Right-breast mammogram, CC. 38-year-old patient.
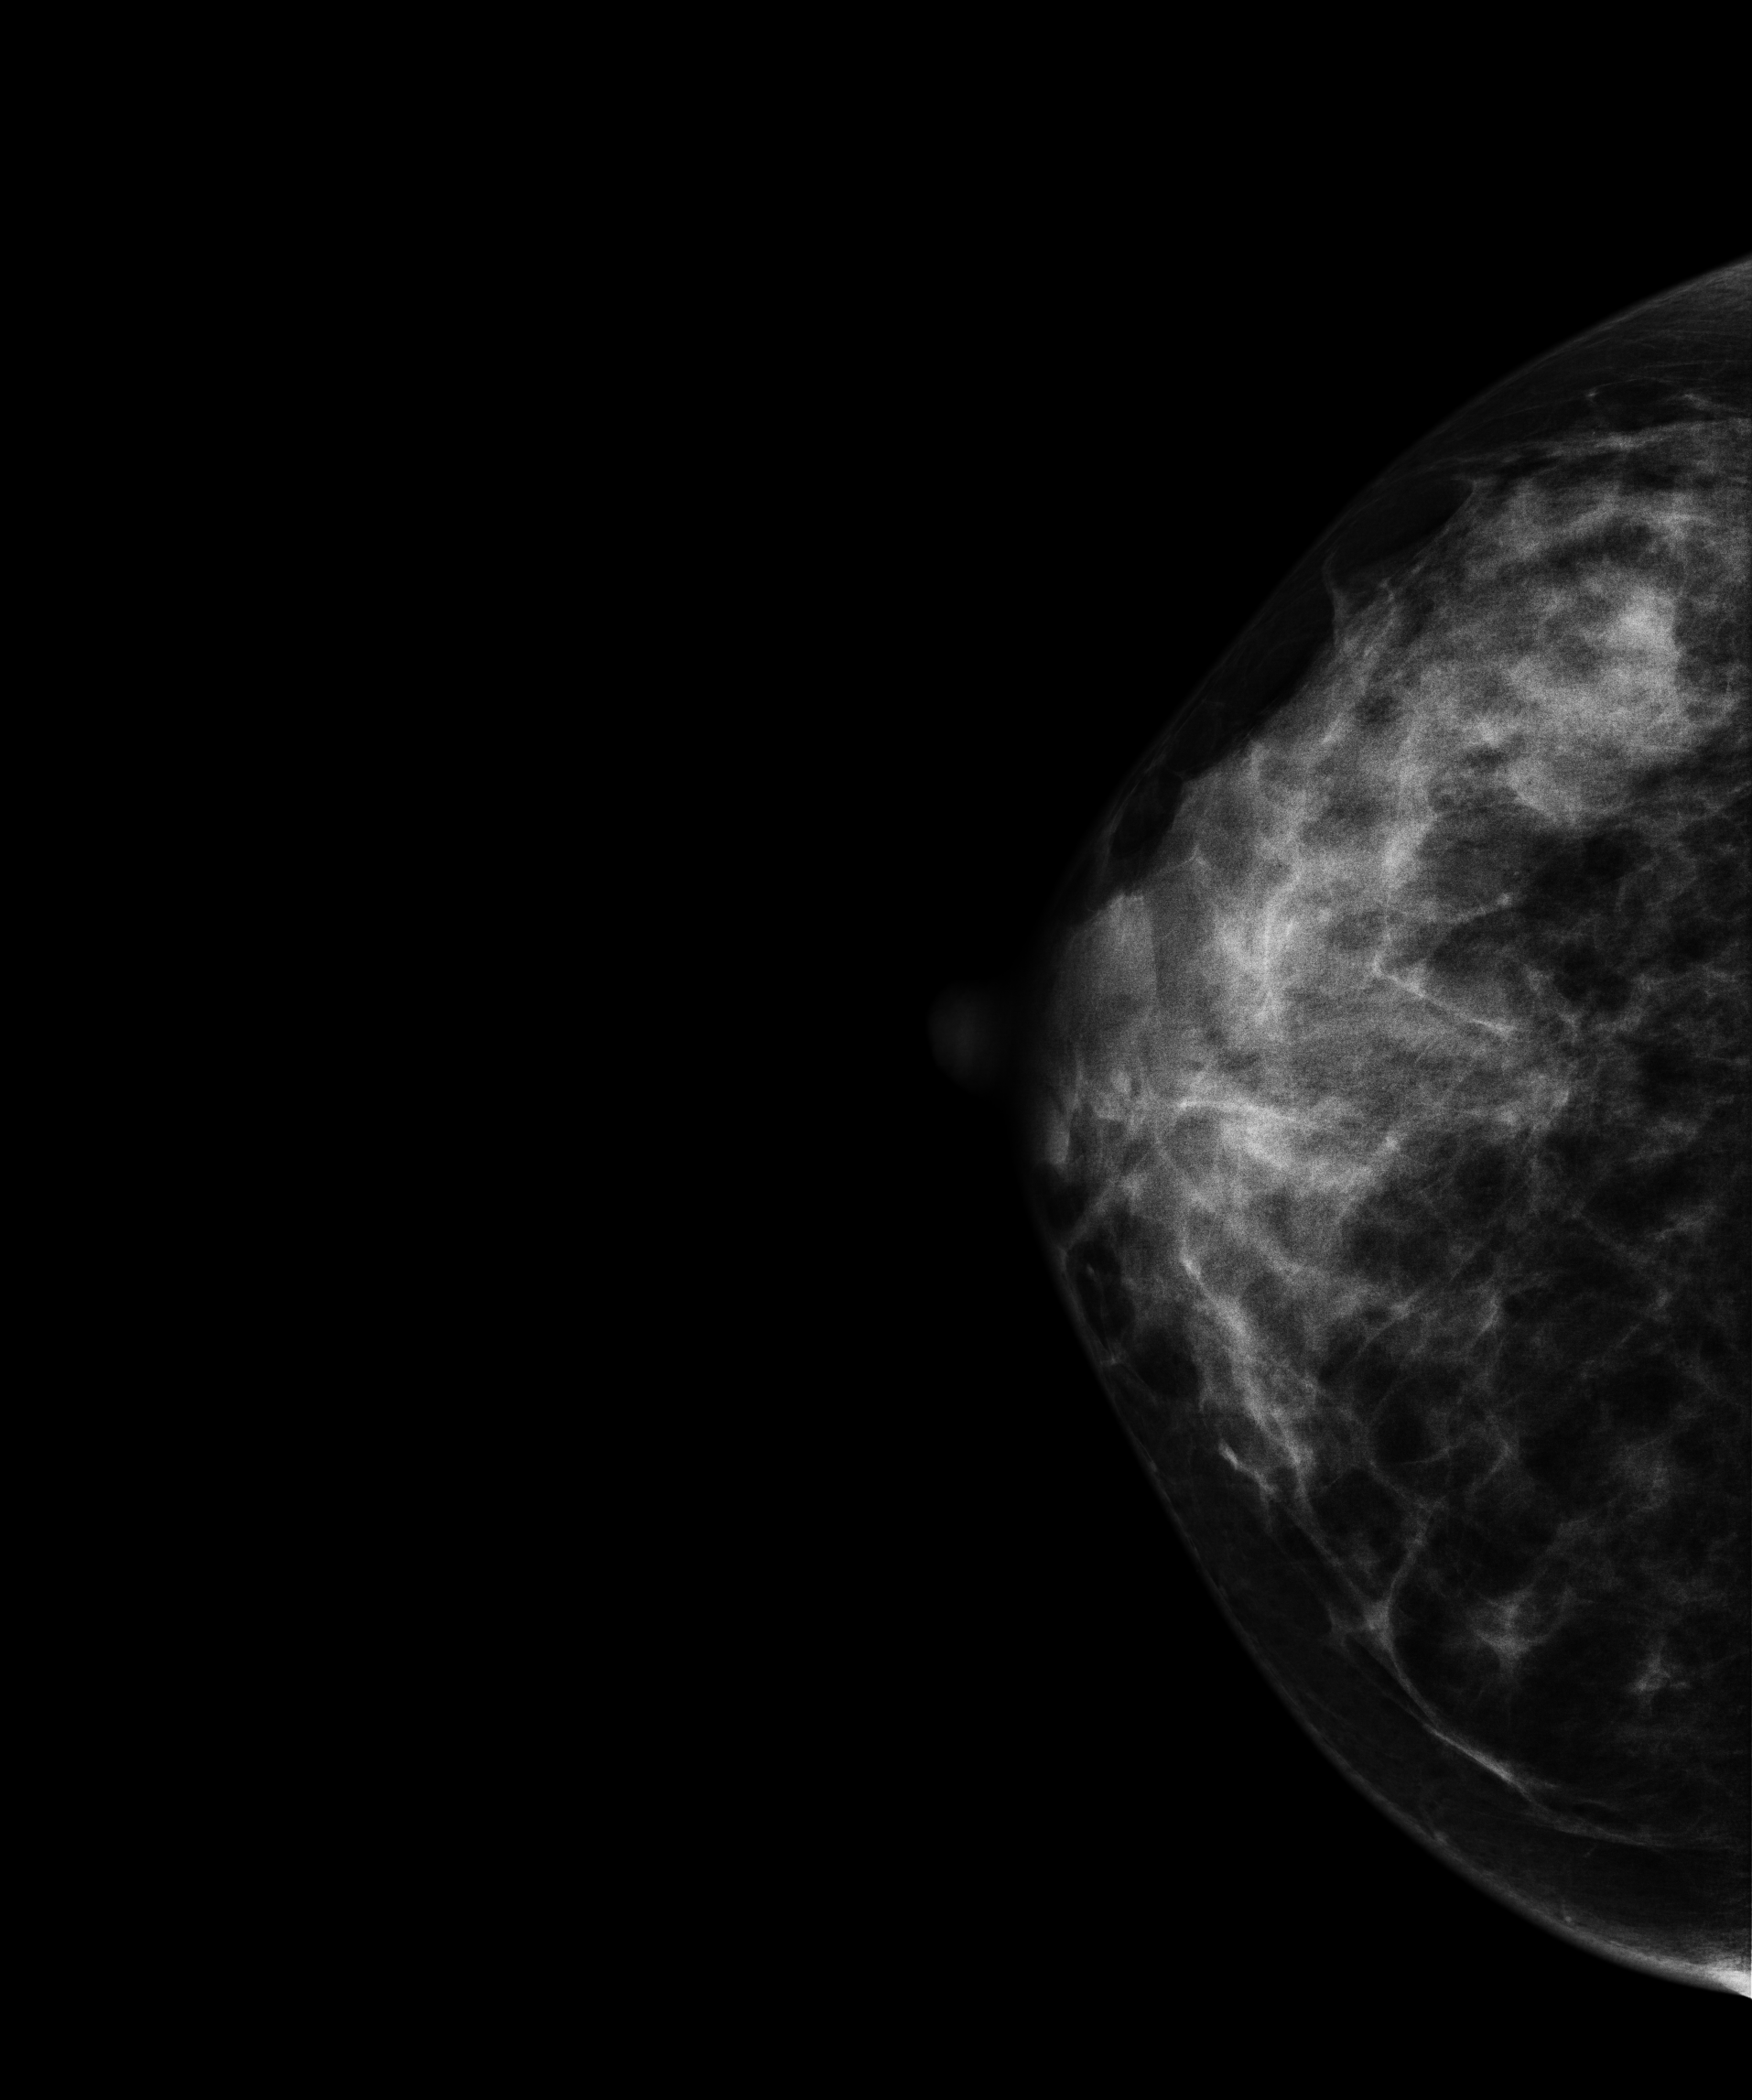
This breast has a mass, biopsy-confirmed malignant.